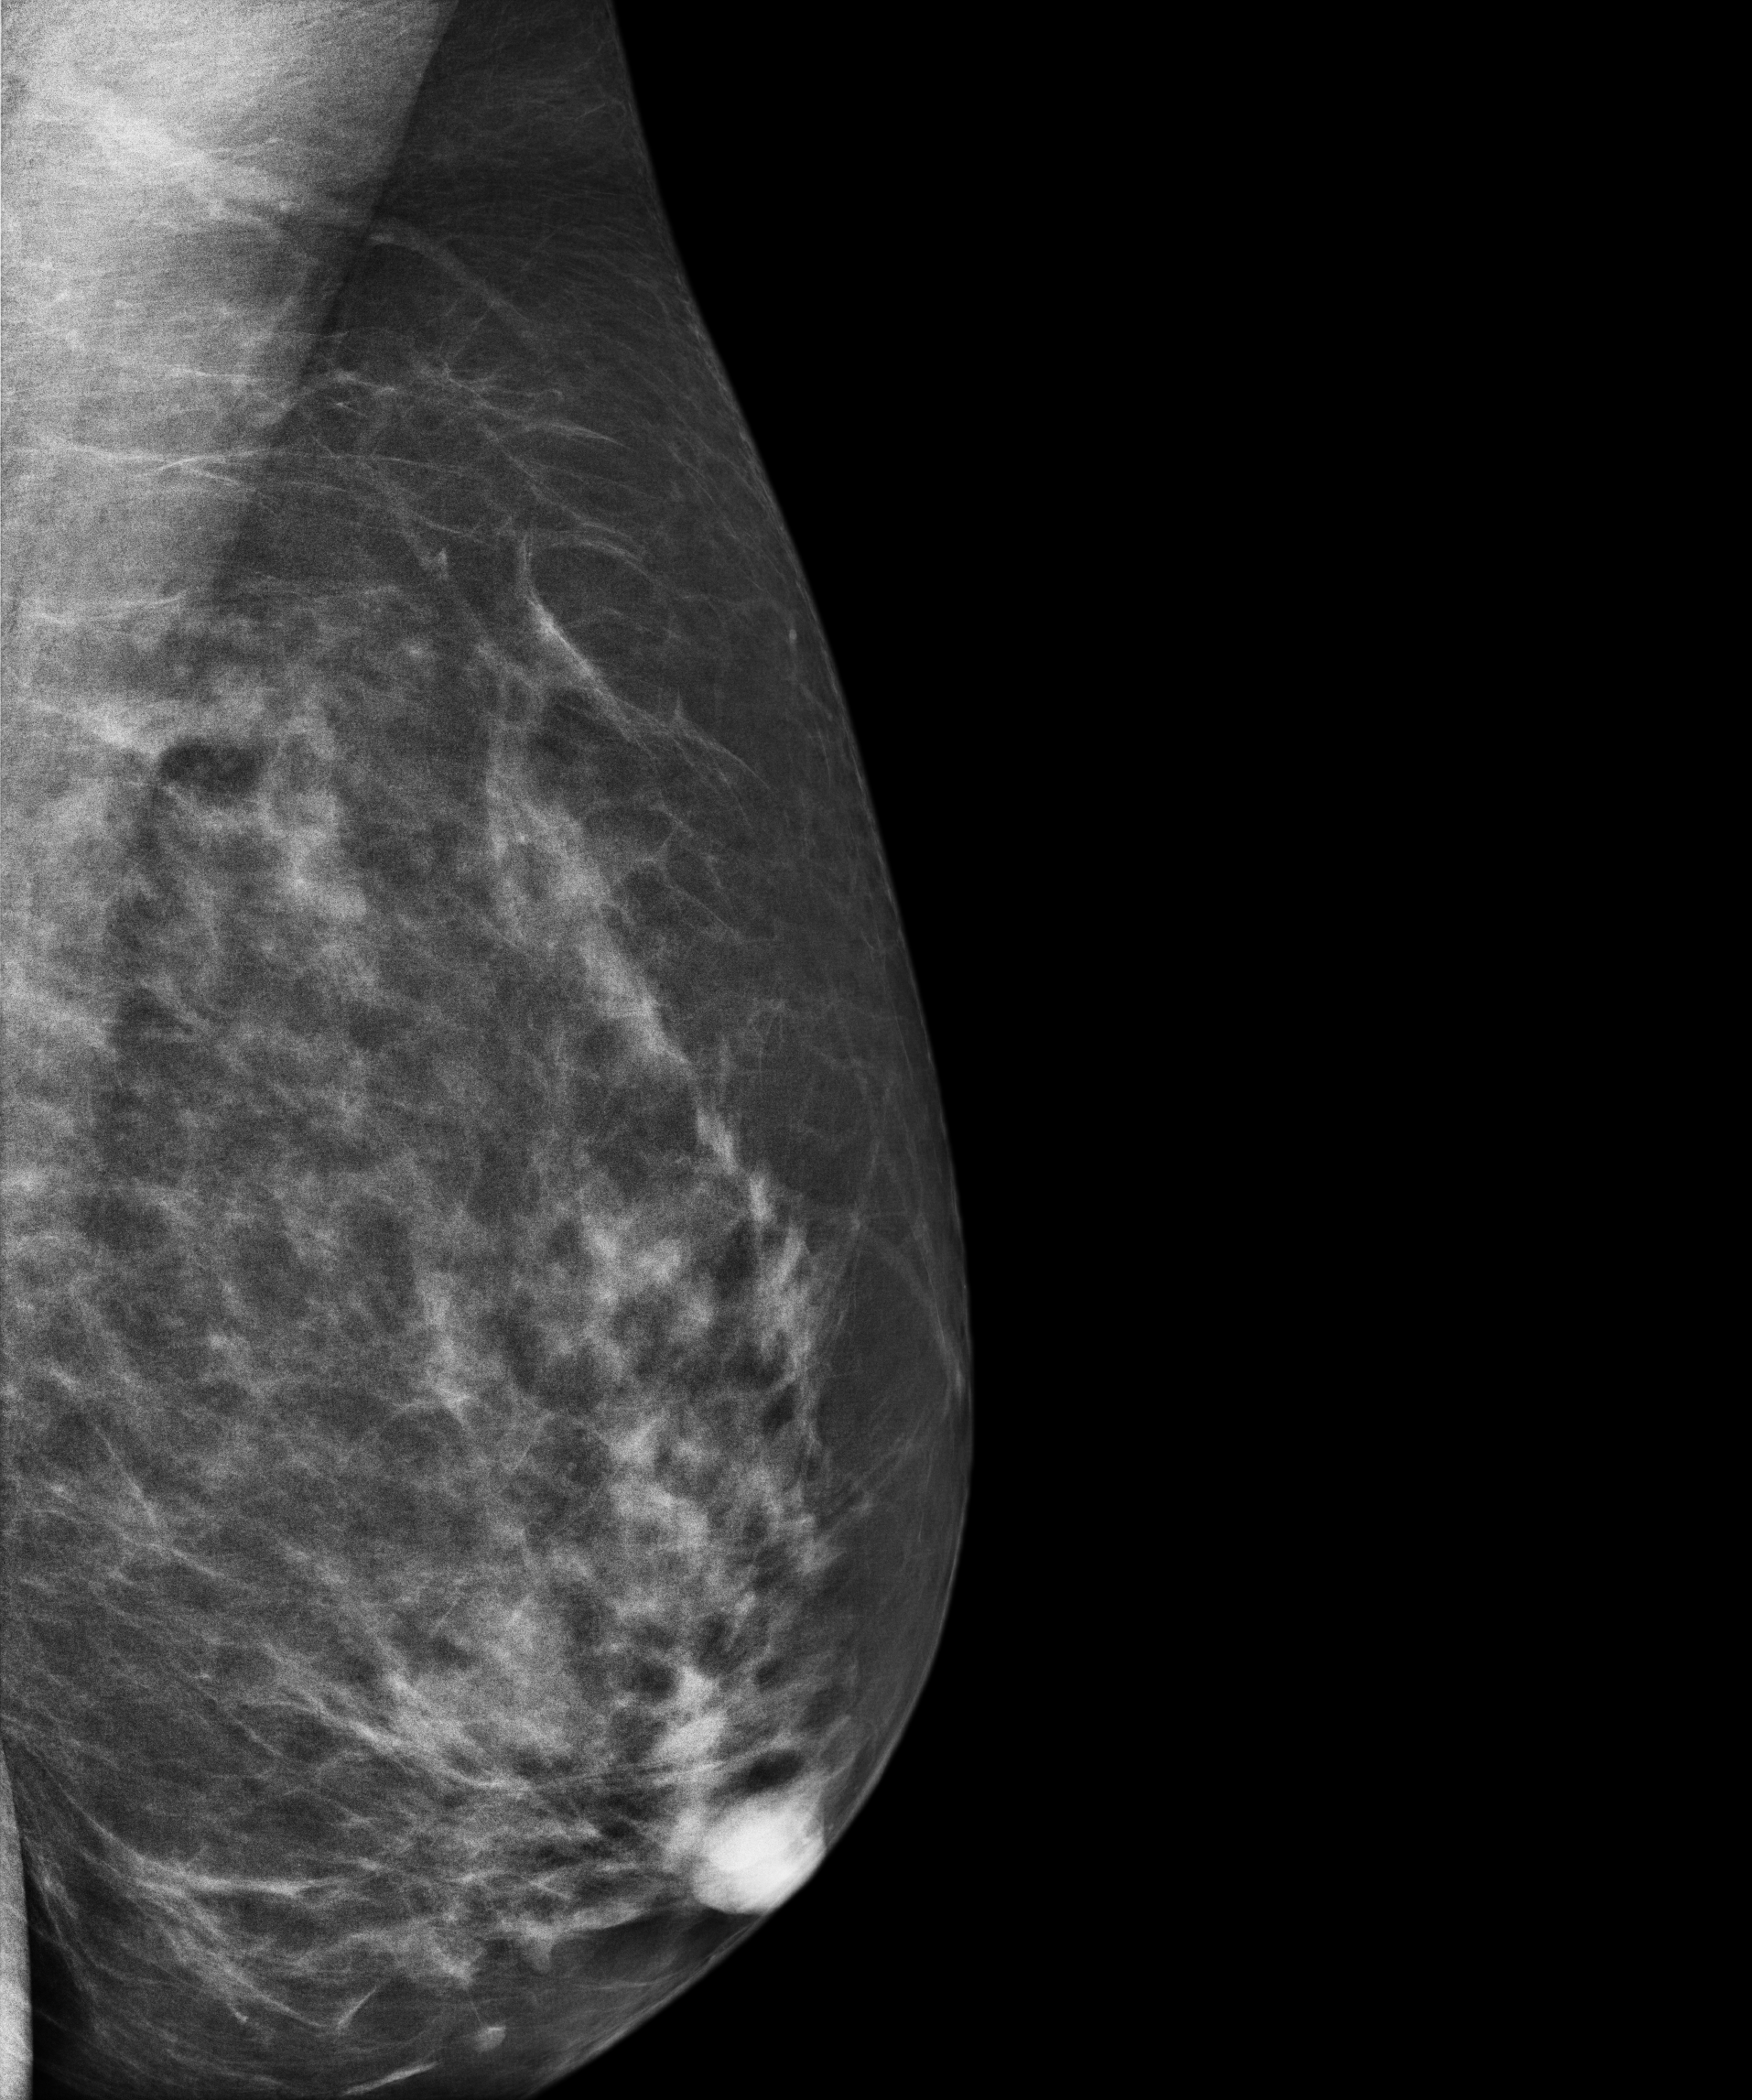
Digital mammography. Left breast, MLO projection. 56-year-old patient.
Contralateral breast — no documented abnormality on this side.